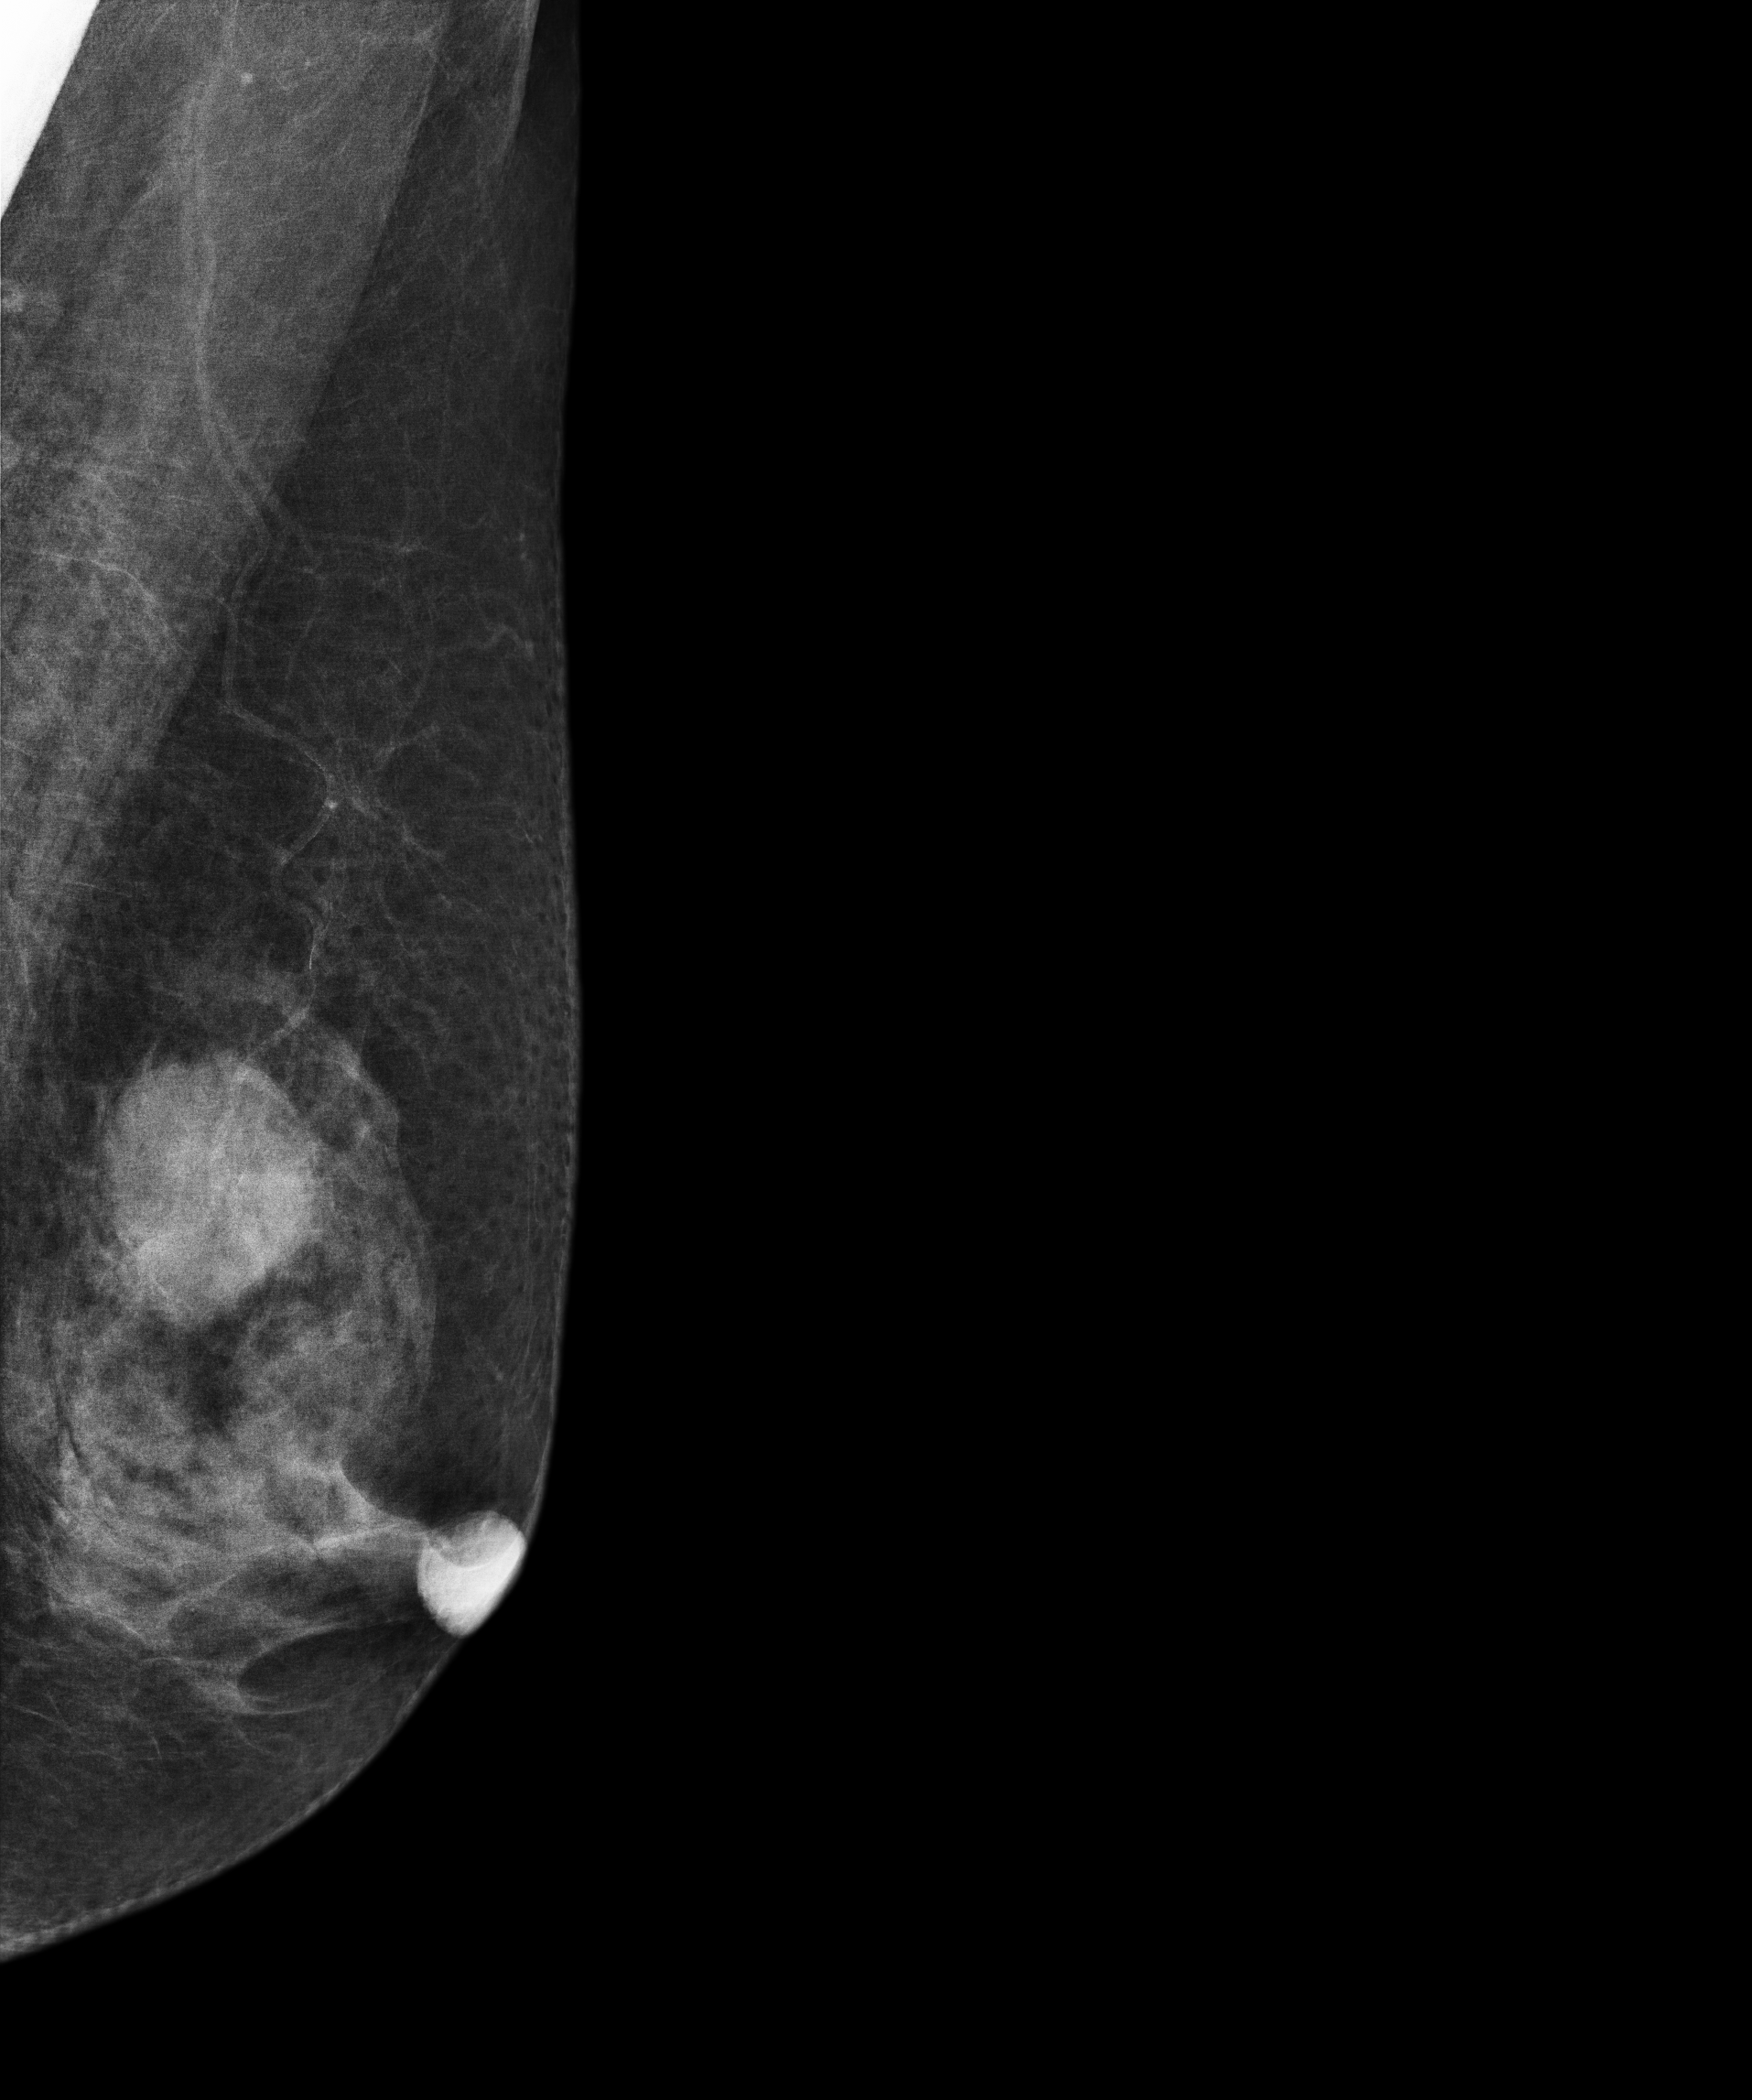
Mammogram, left breast, medio-lateral oblique view. Patient age 83.
This breast has a mass, pathology-confirmed benign.